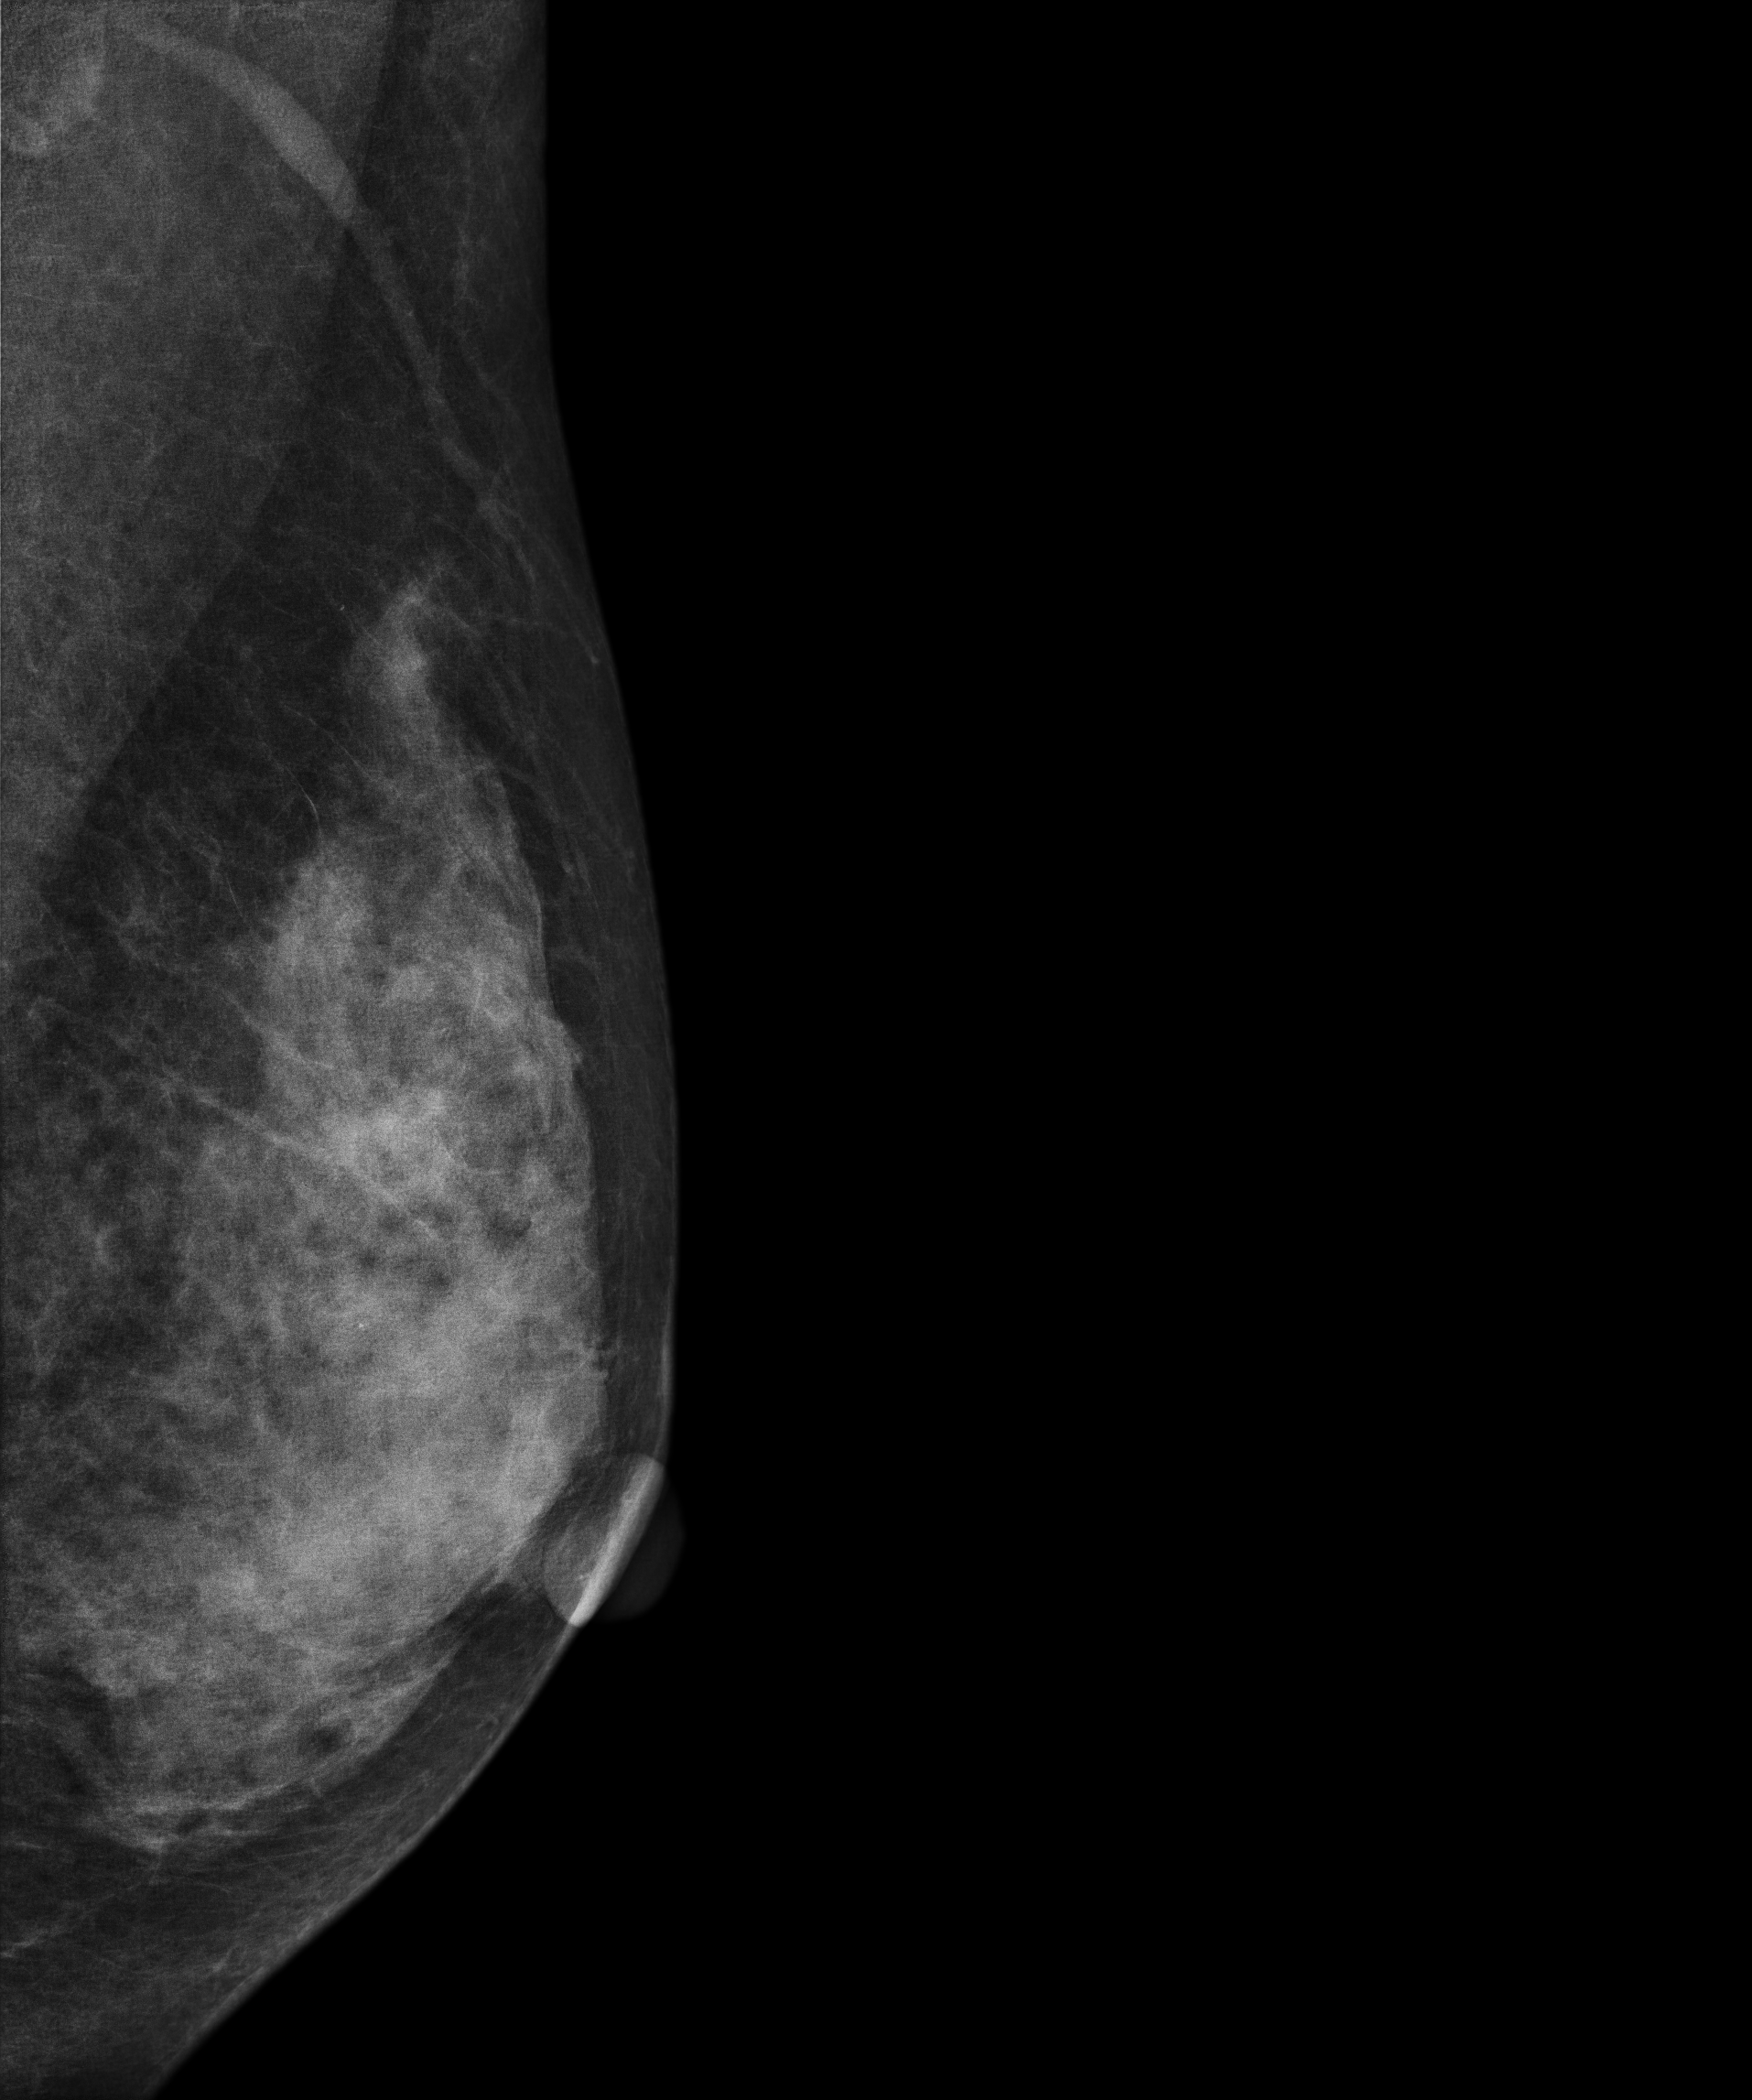
Digital mammography. Left breast, medio-lateral oblique projection. 33-year-old patient.
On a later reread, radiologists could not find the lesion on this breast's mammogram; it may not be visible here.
This breast has a mass, biopsy-proven malignant.